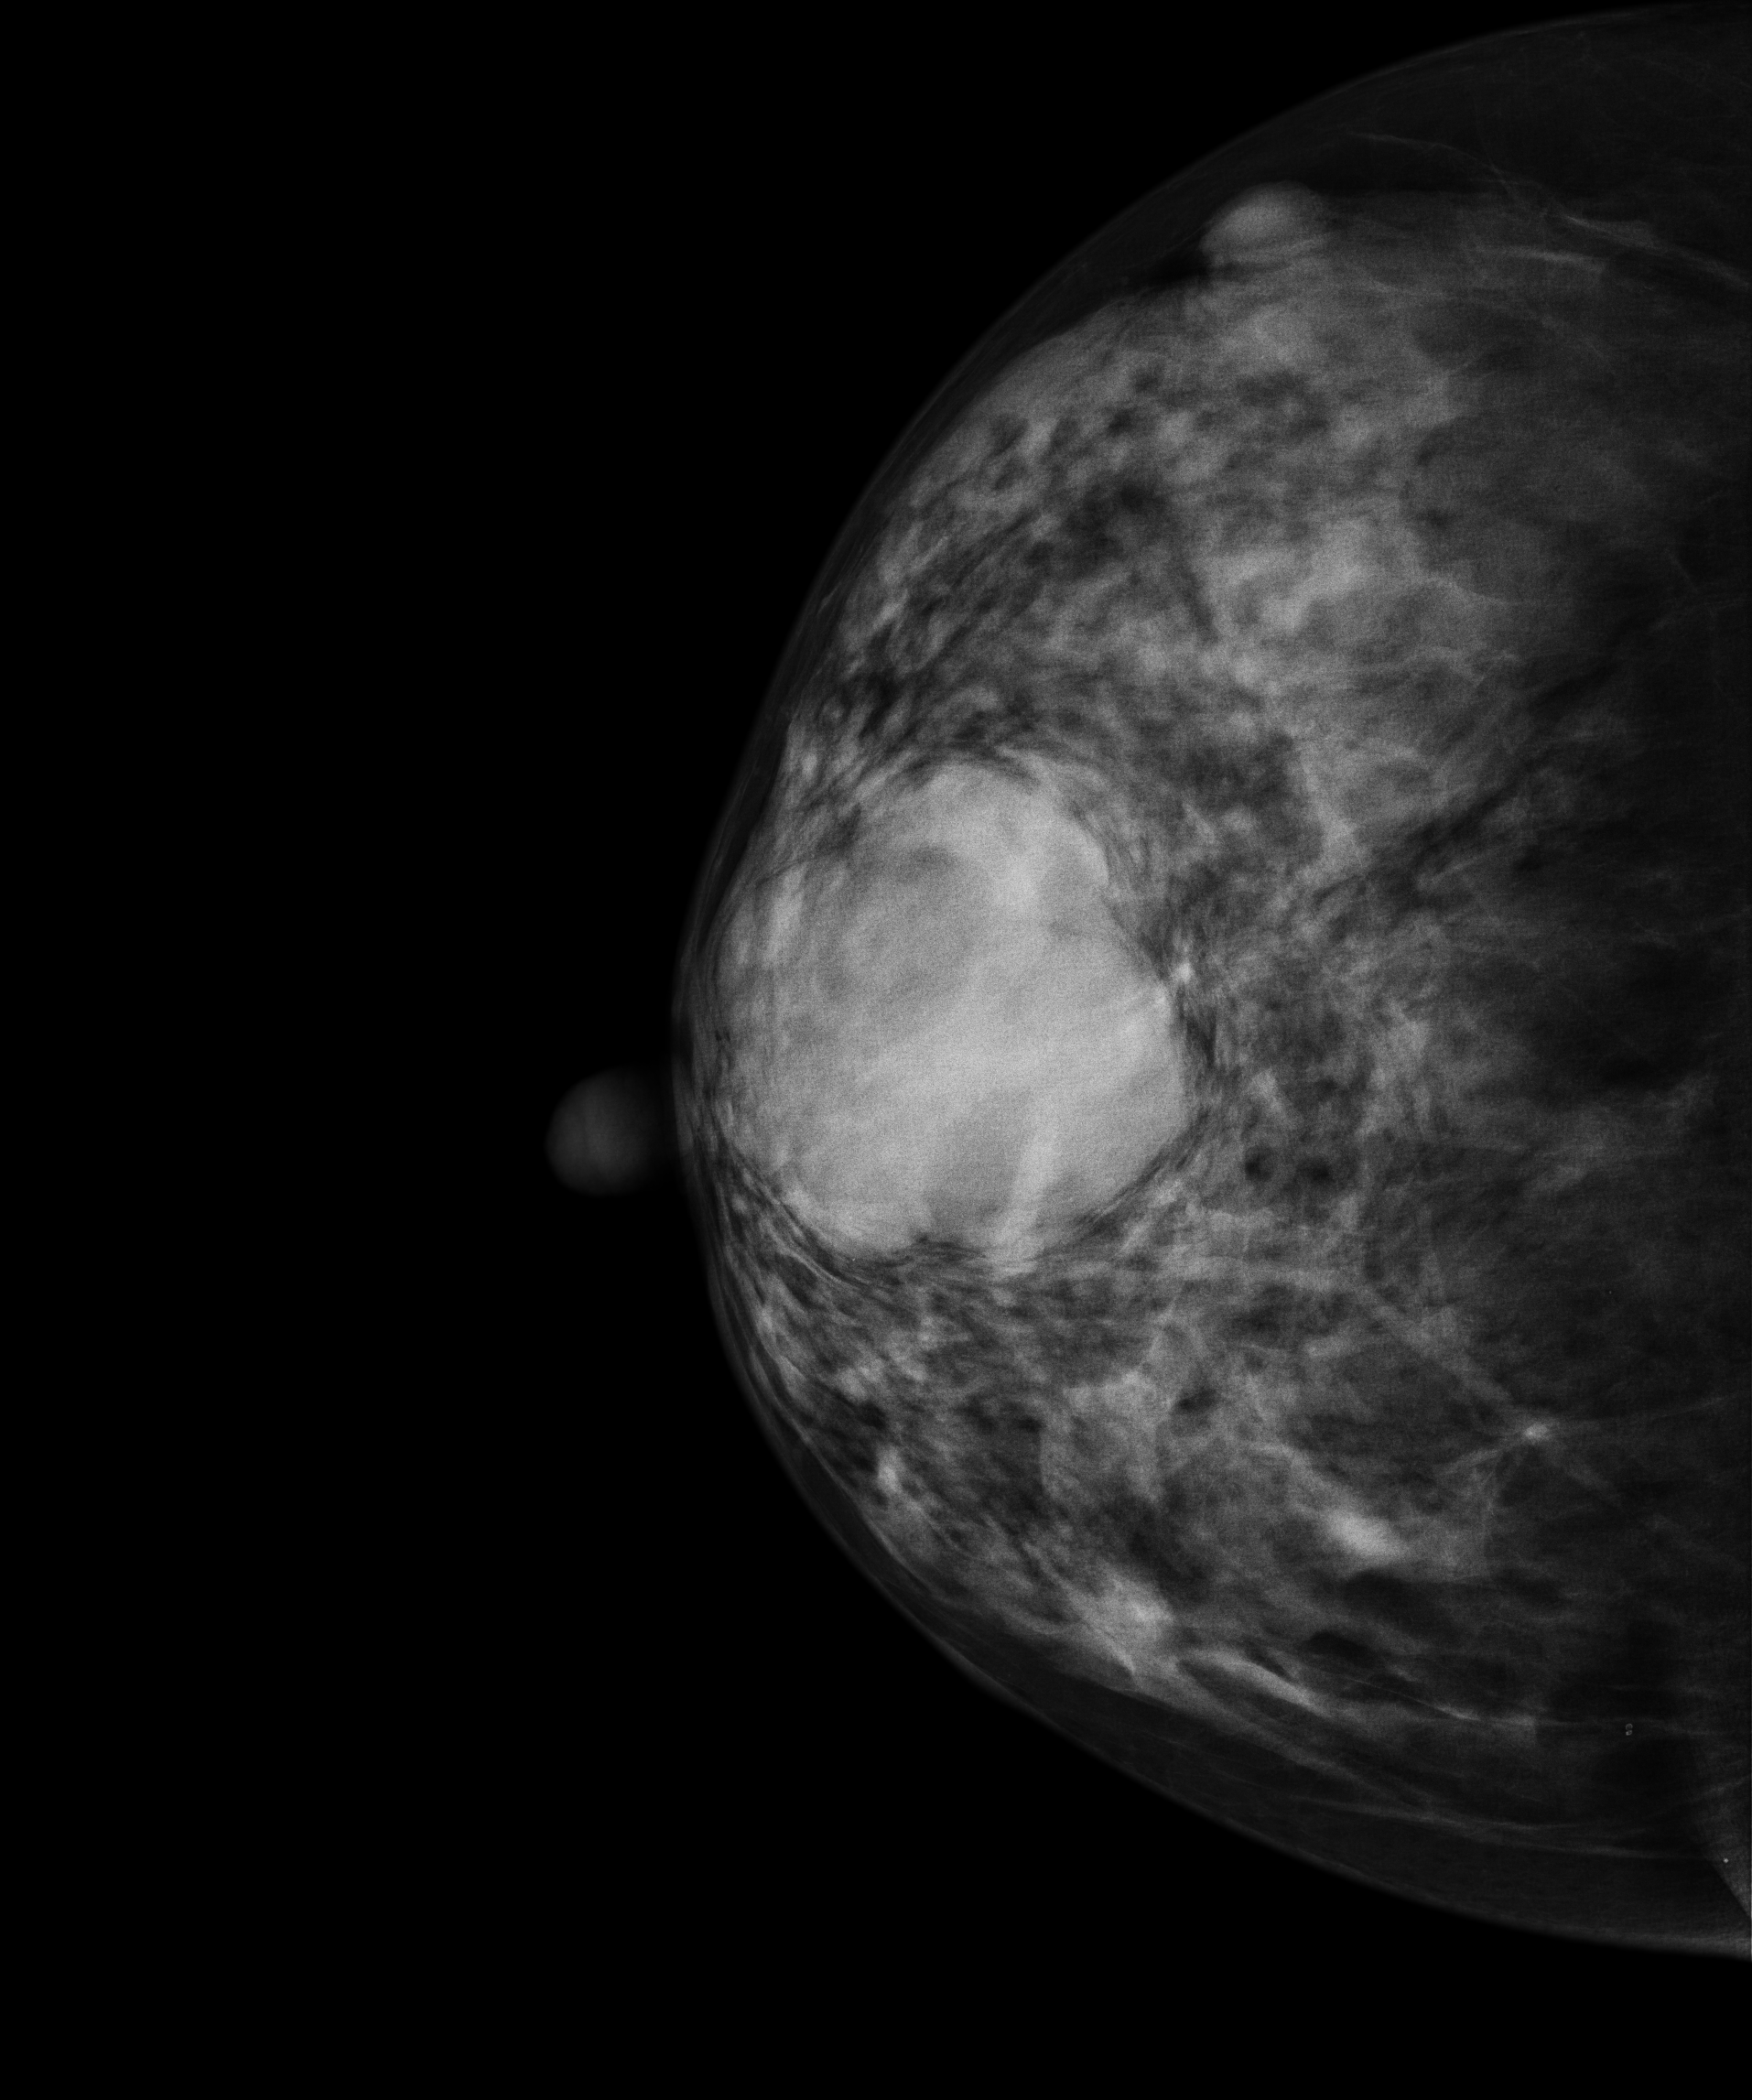
Digital mammography. Right breast, cranio-caudal projection. 42-year-old patient.
This breast has a mass, biopsy-confirmed benign.